Mammogram — right CC. 52 y/o patient.
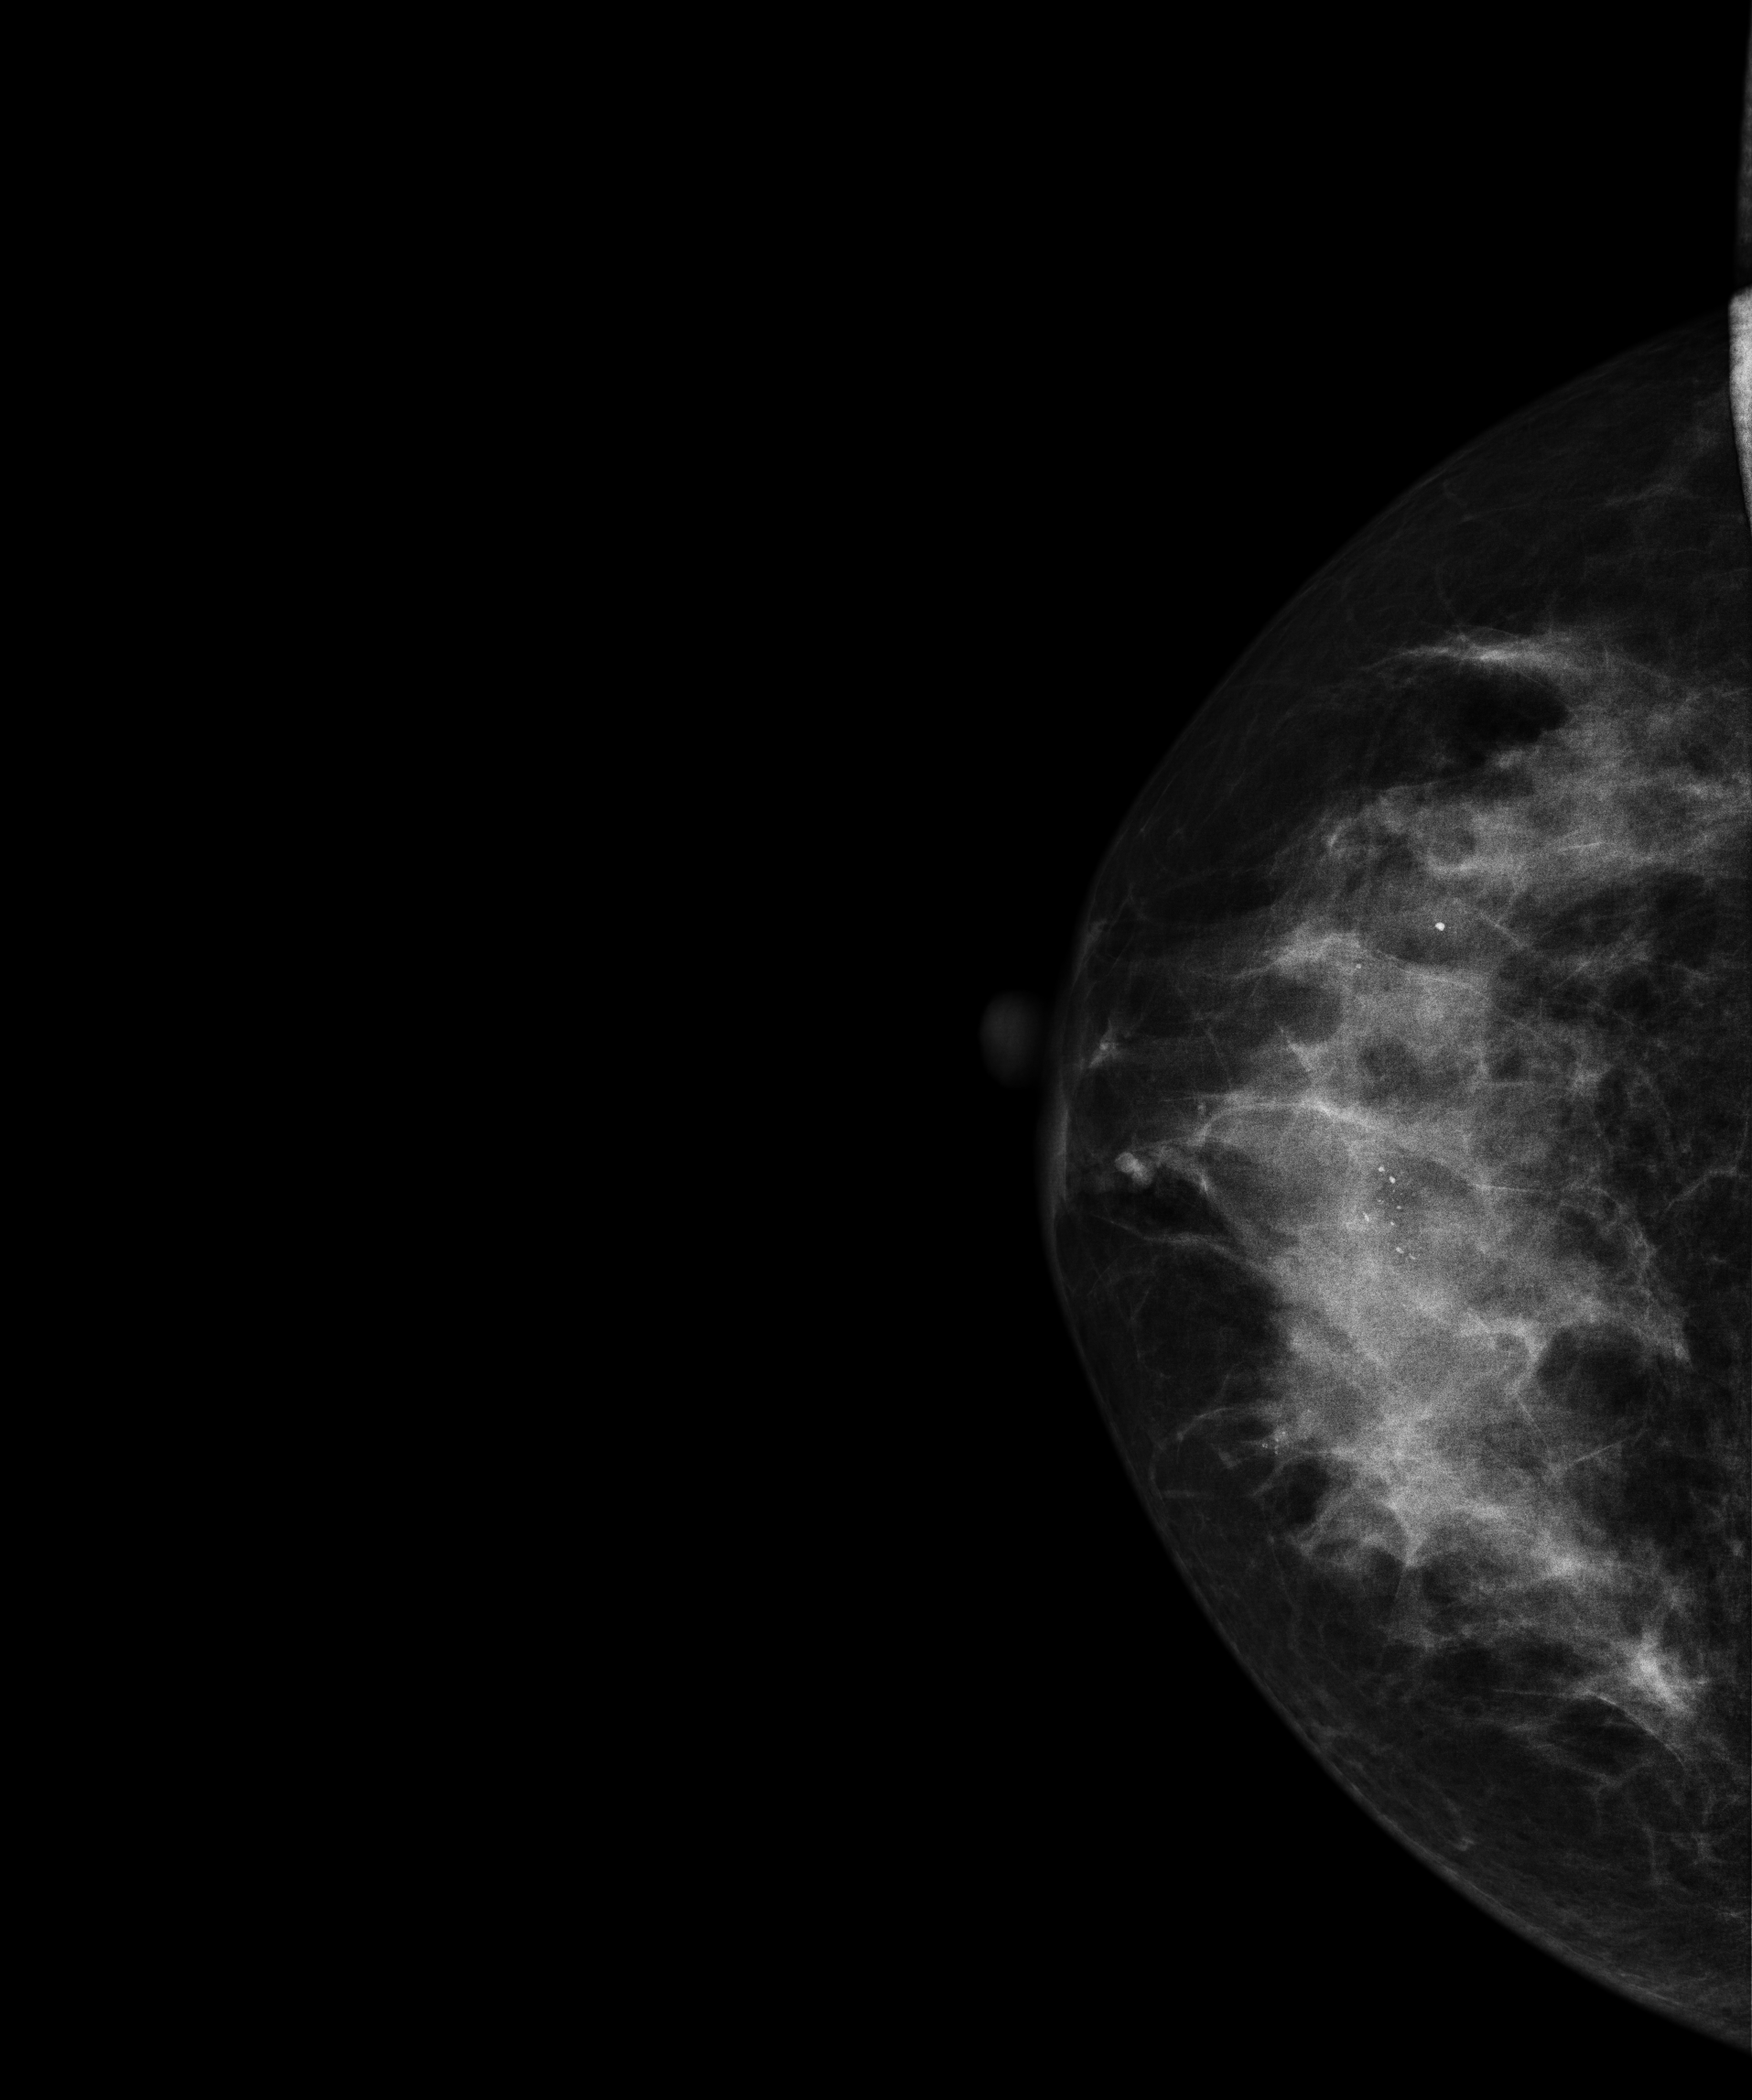
This breast has calcifications, biopsy-confirmed malignant.